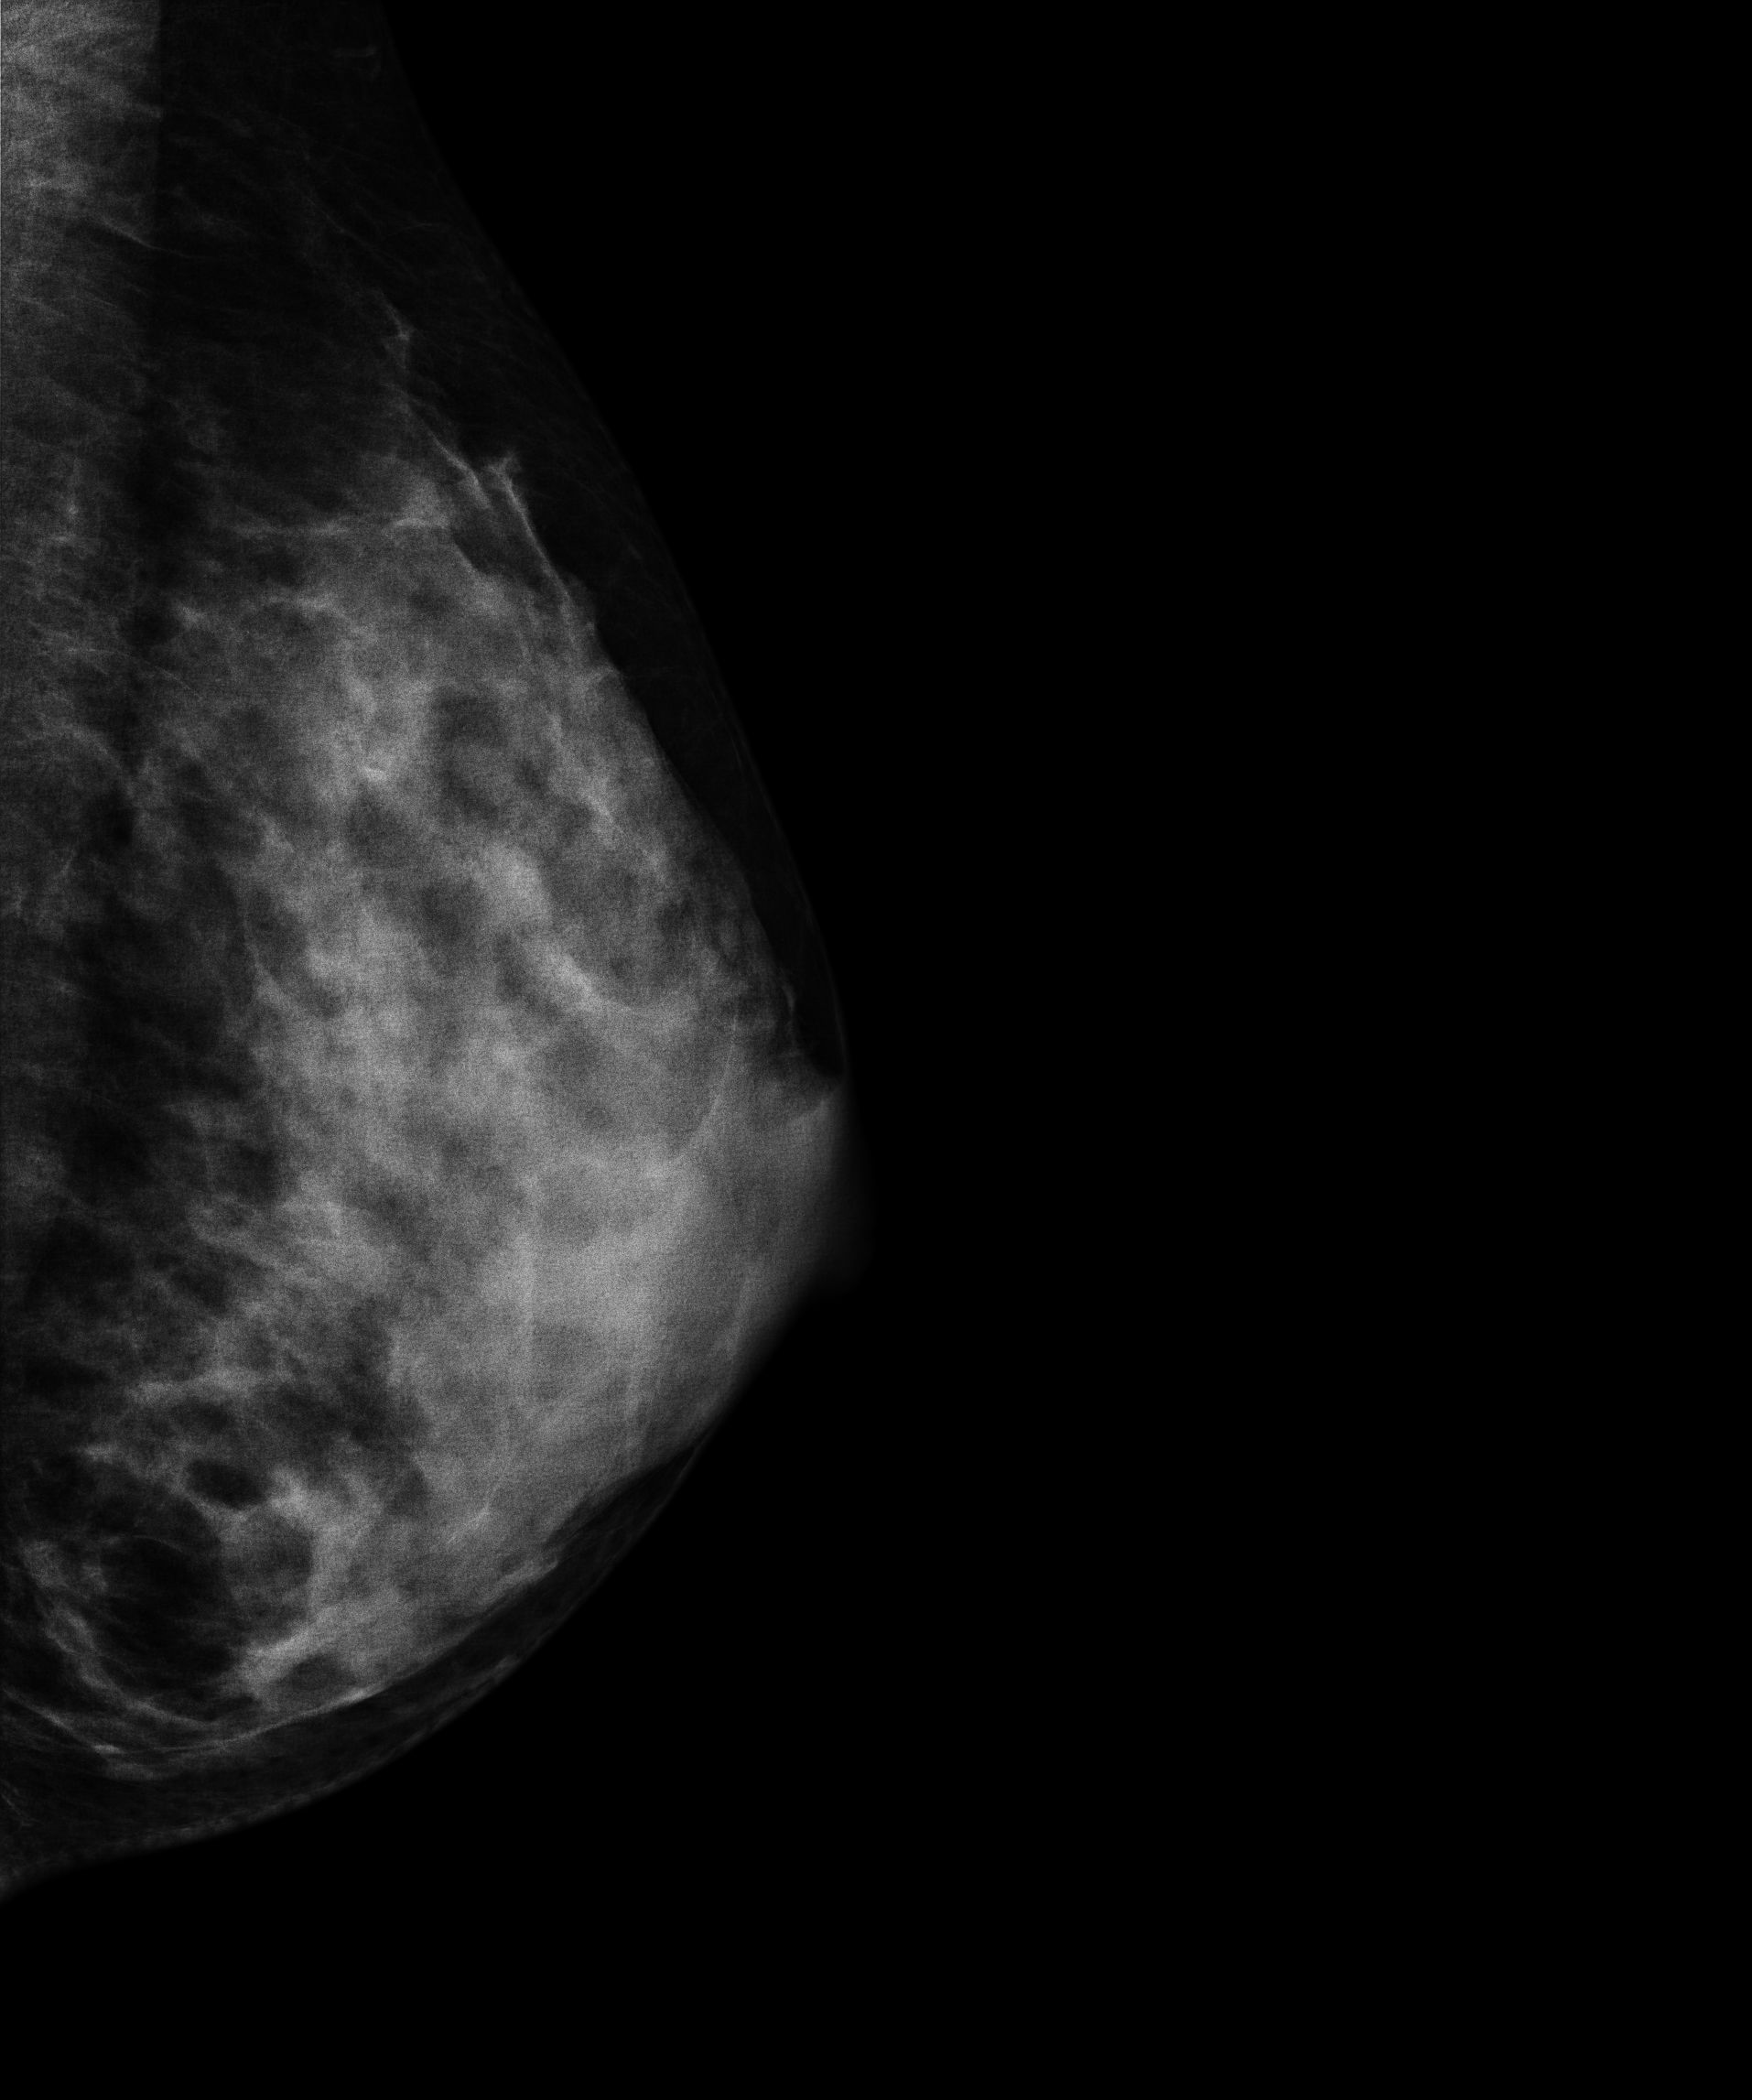
Mammogram — left medio-lateral oblique. 28-year-old patient.
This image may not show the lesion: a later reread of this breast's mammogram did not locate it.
This breast has a mass, pathology-confirmed benign.